Digital mammography. Left breast, medio-lateral oblique projection. Patient age 63.
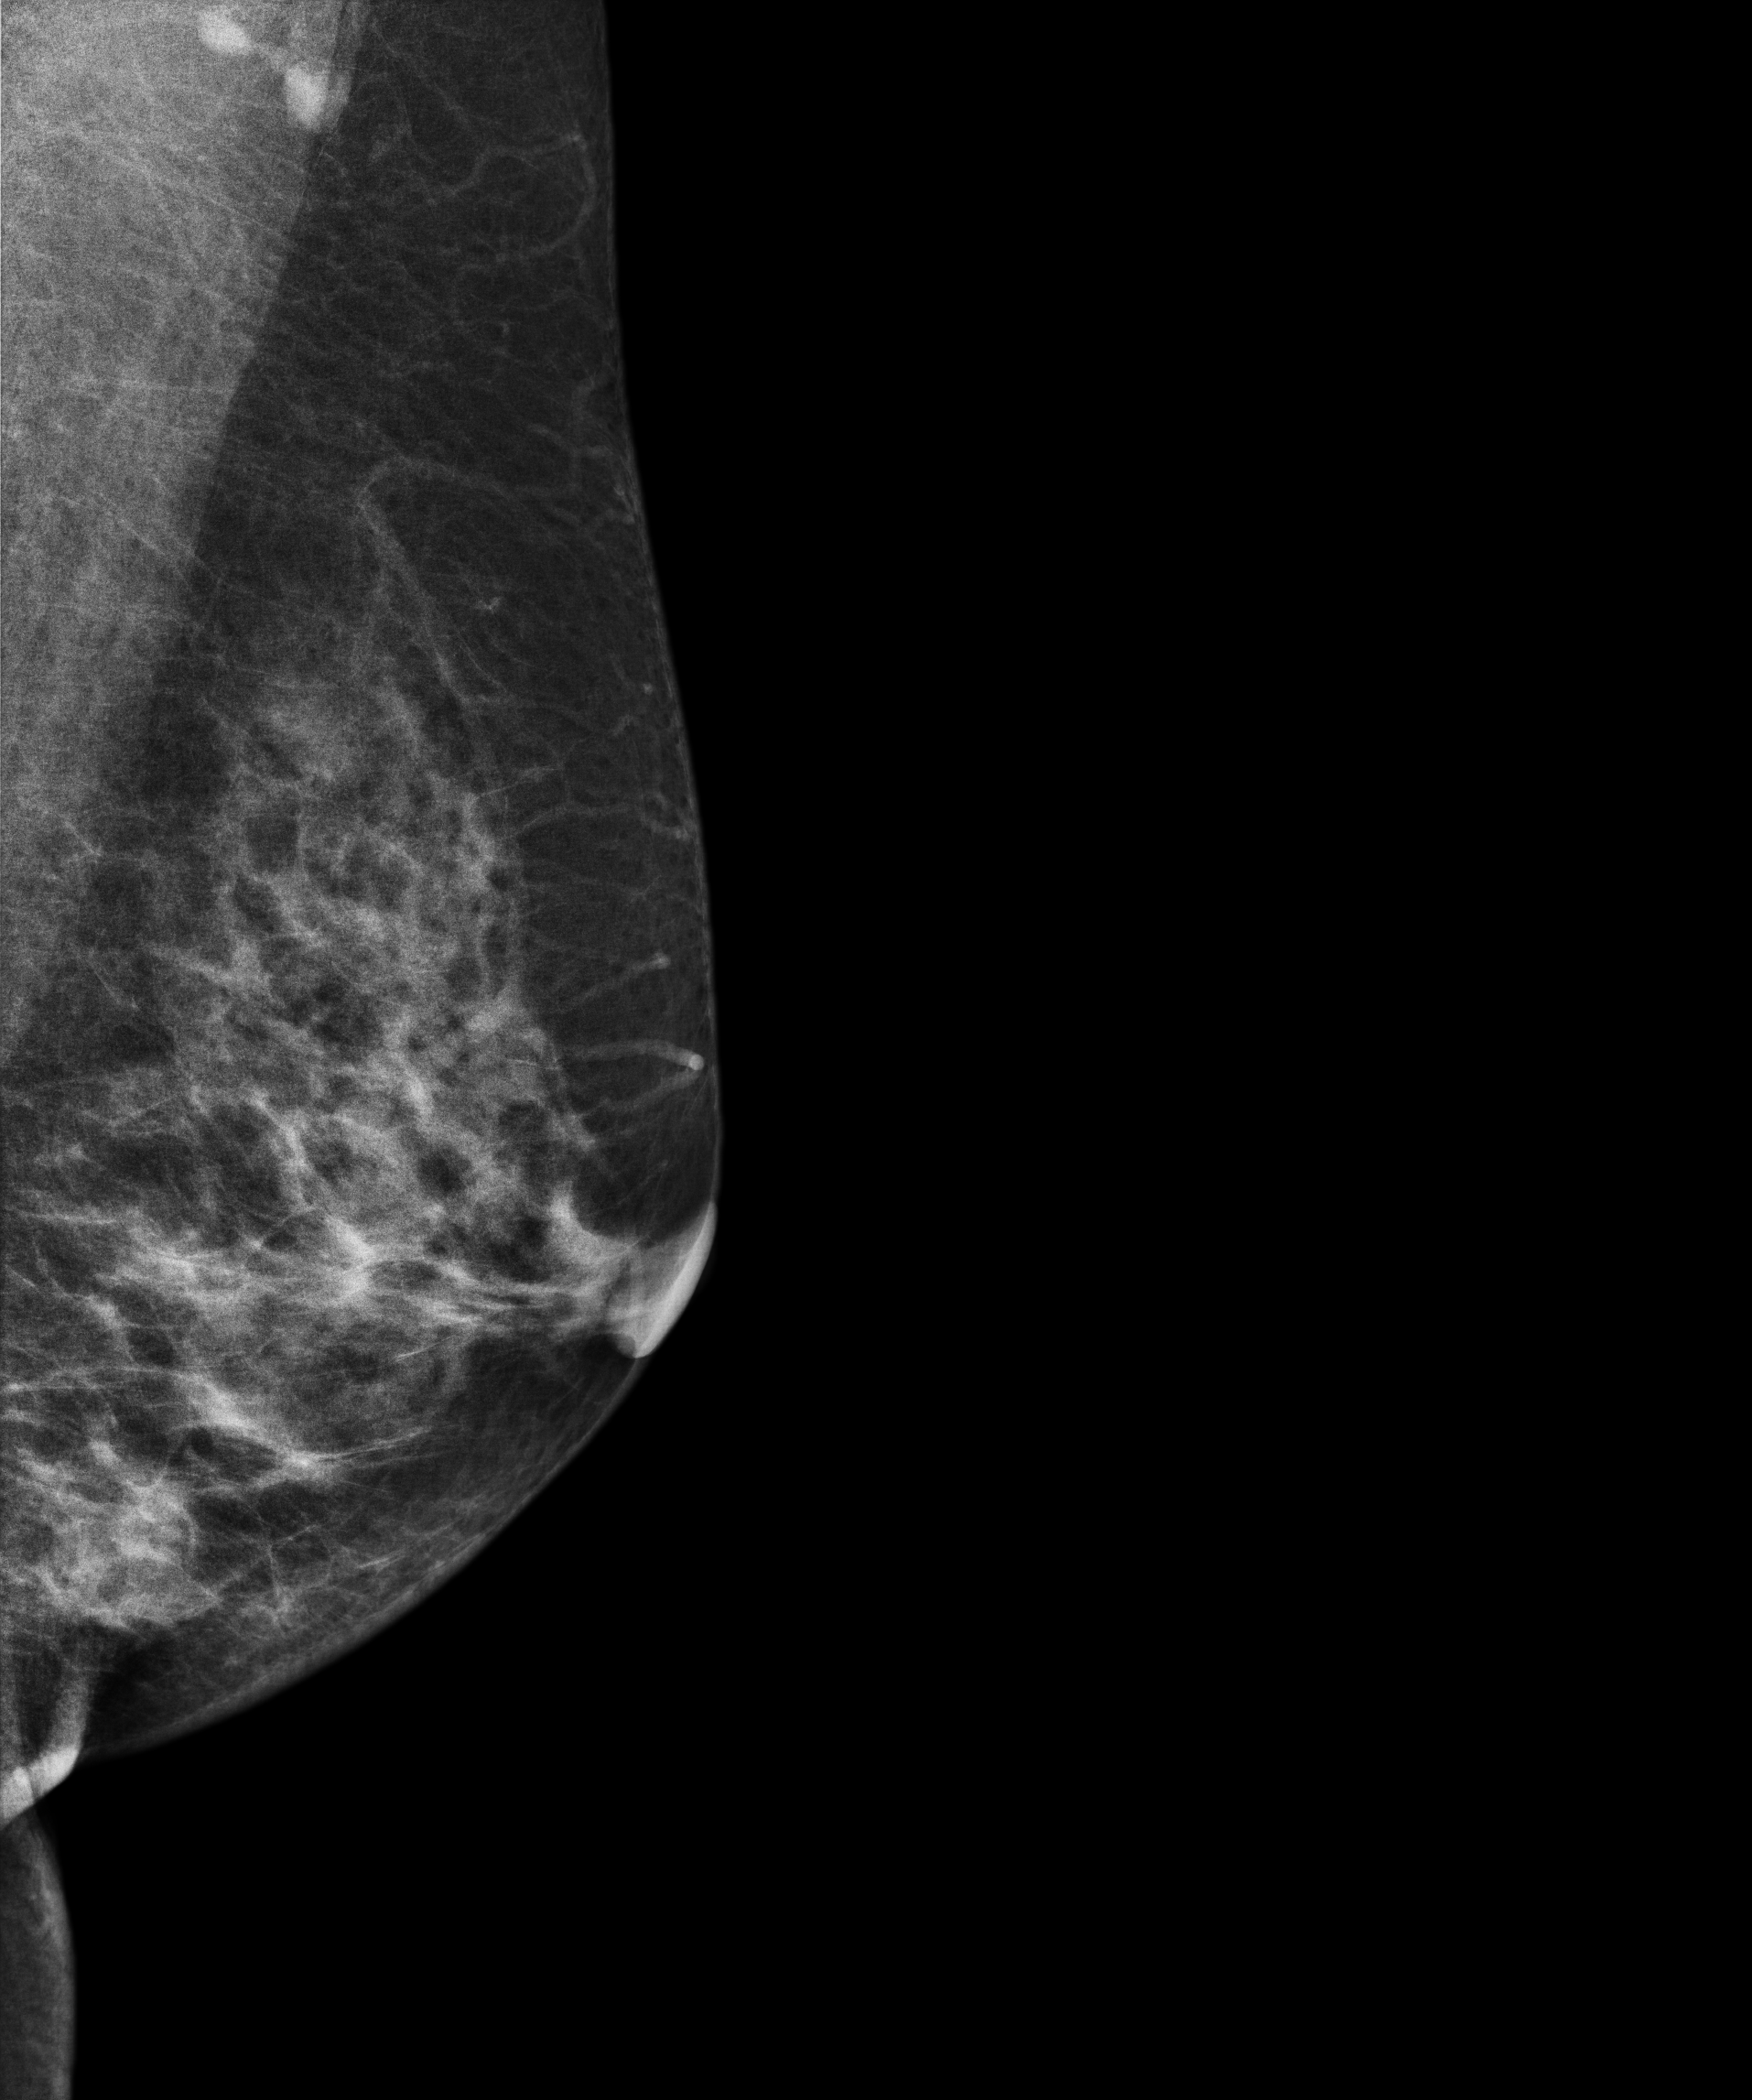
This breast has a mass, histologically confirmed malignant. Molecular subtype: luminal B.